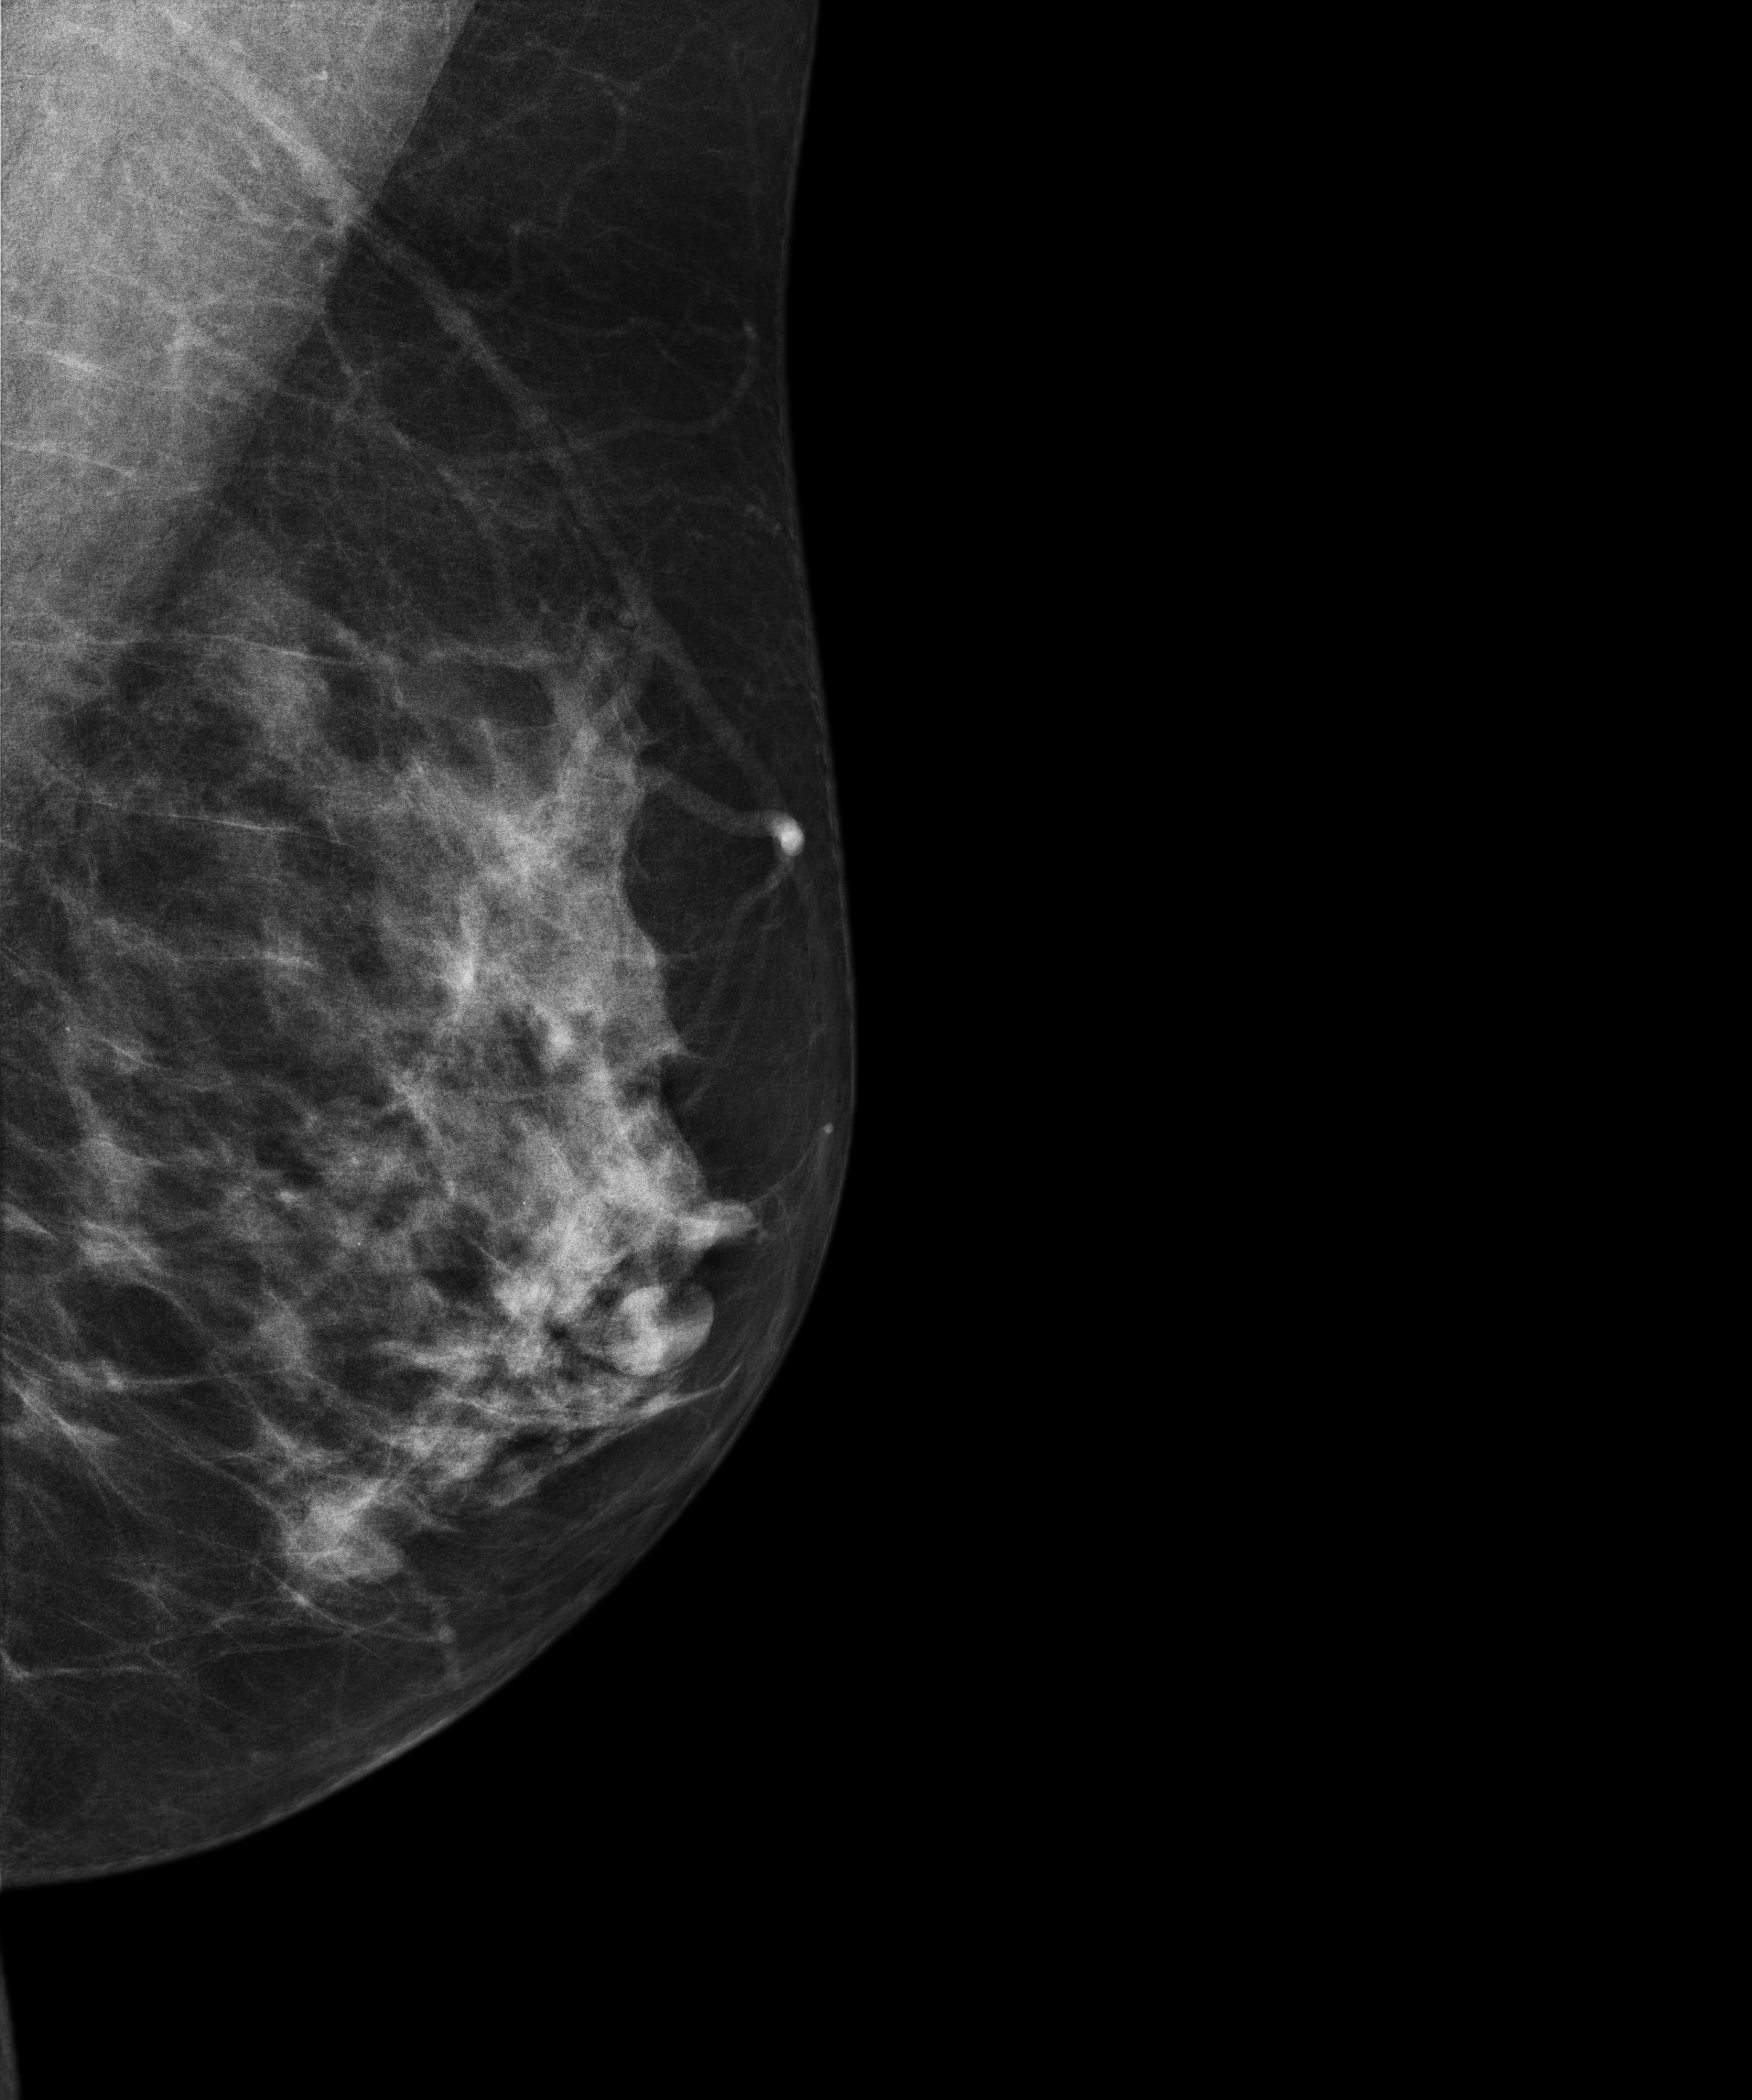
Digital mammography. Left breast, medio-lateral oblique projection. 68 y/o patient.
This breast has a mass, histologically confirmed malignant.